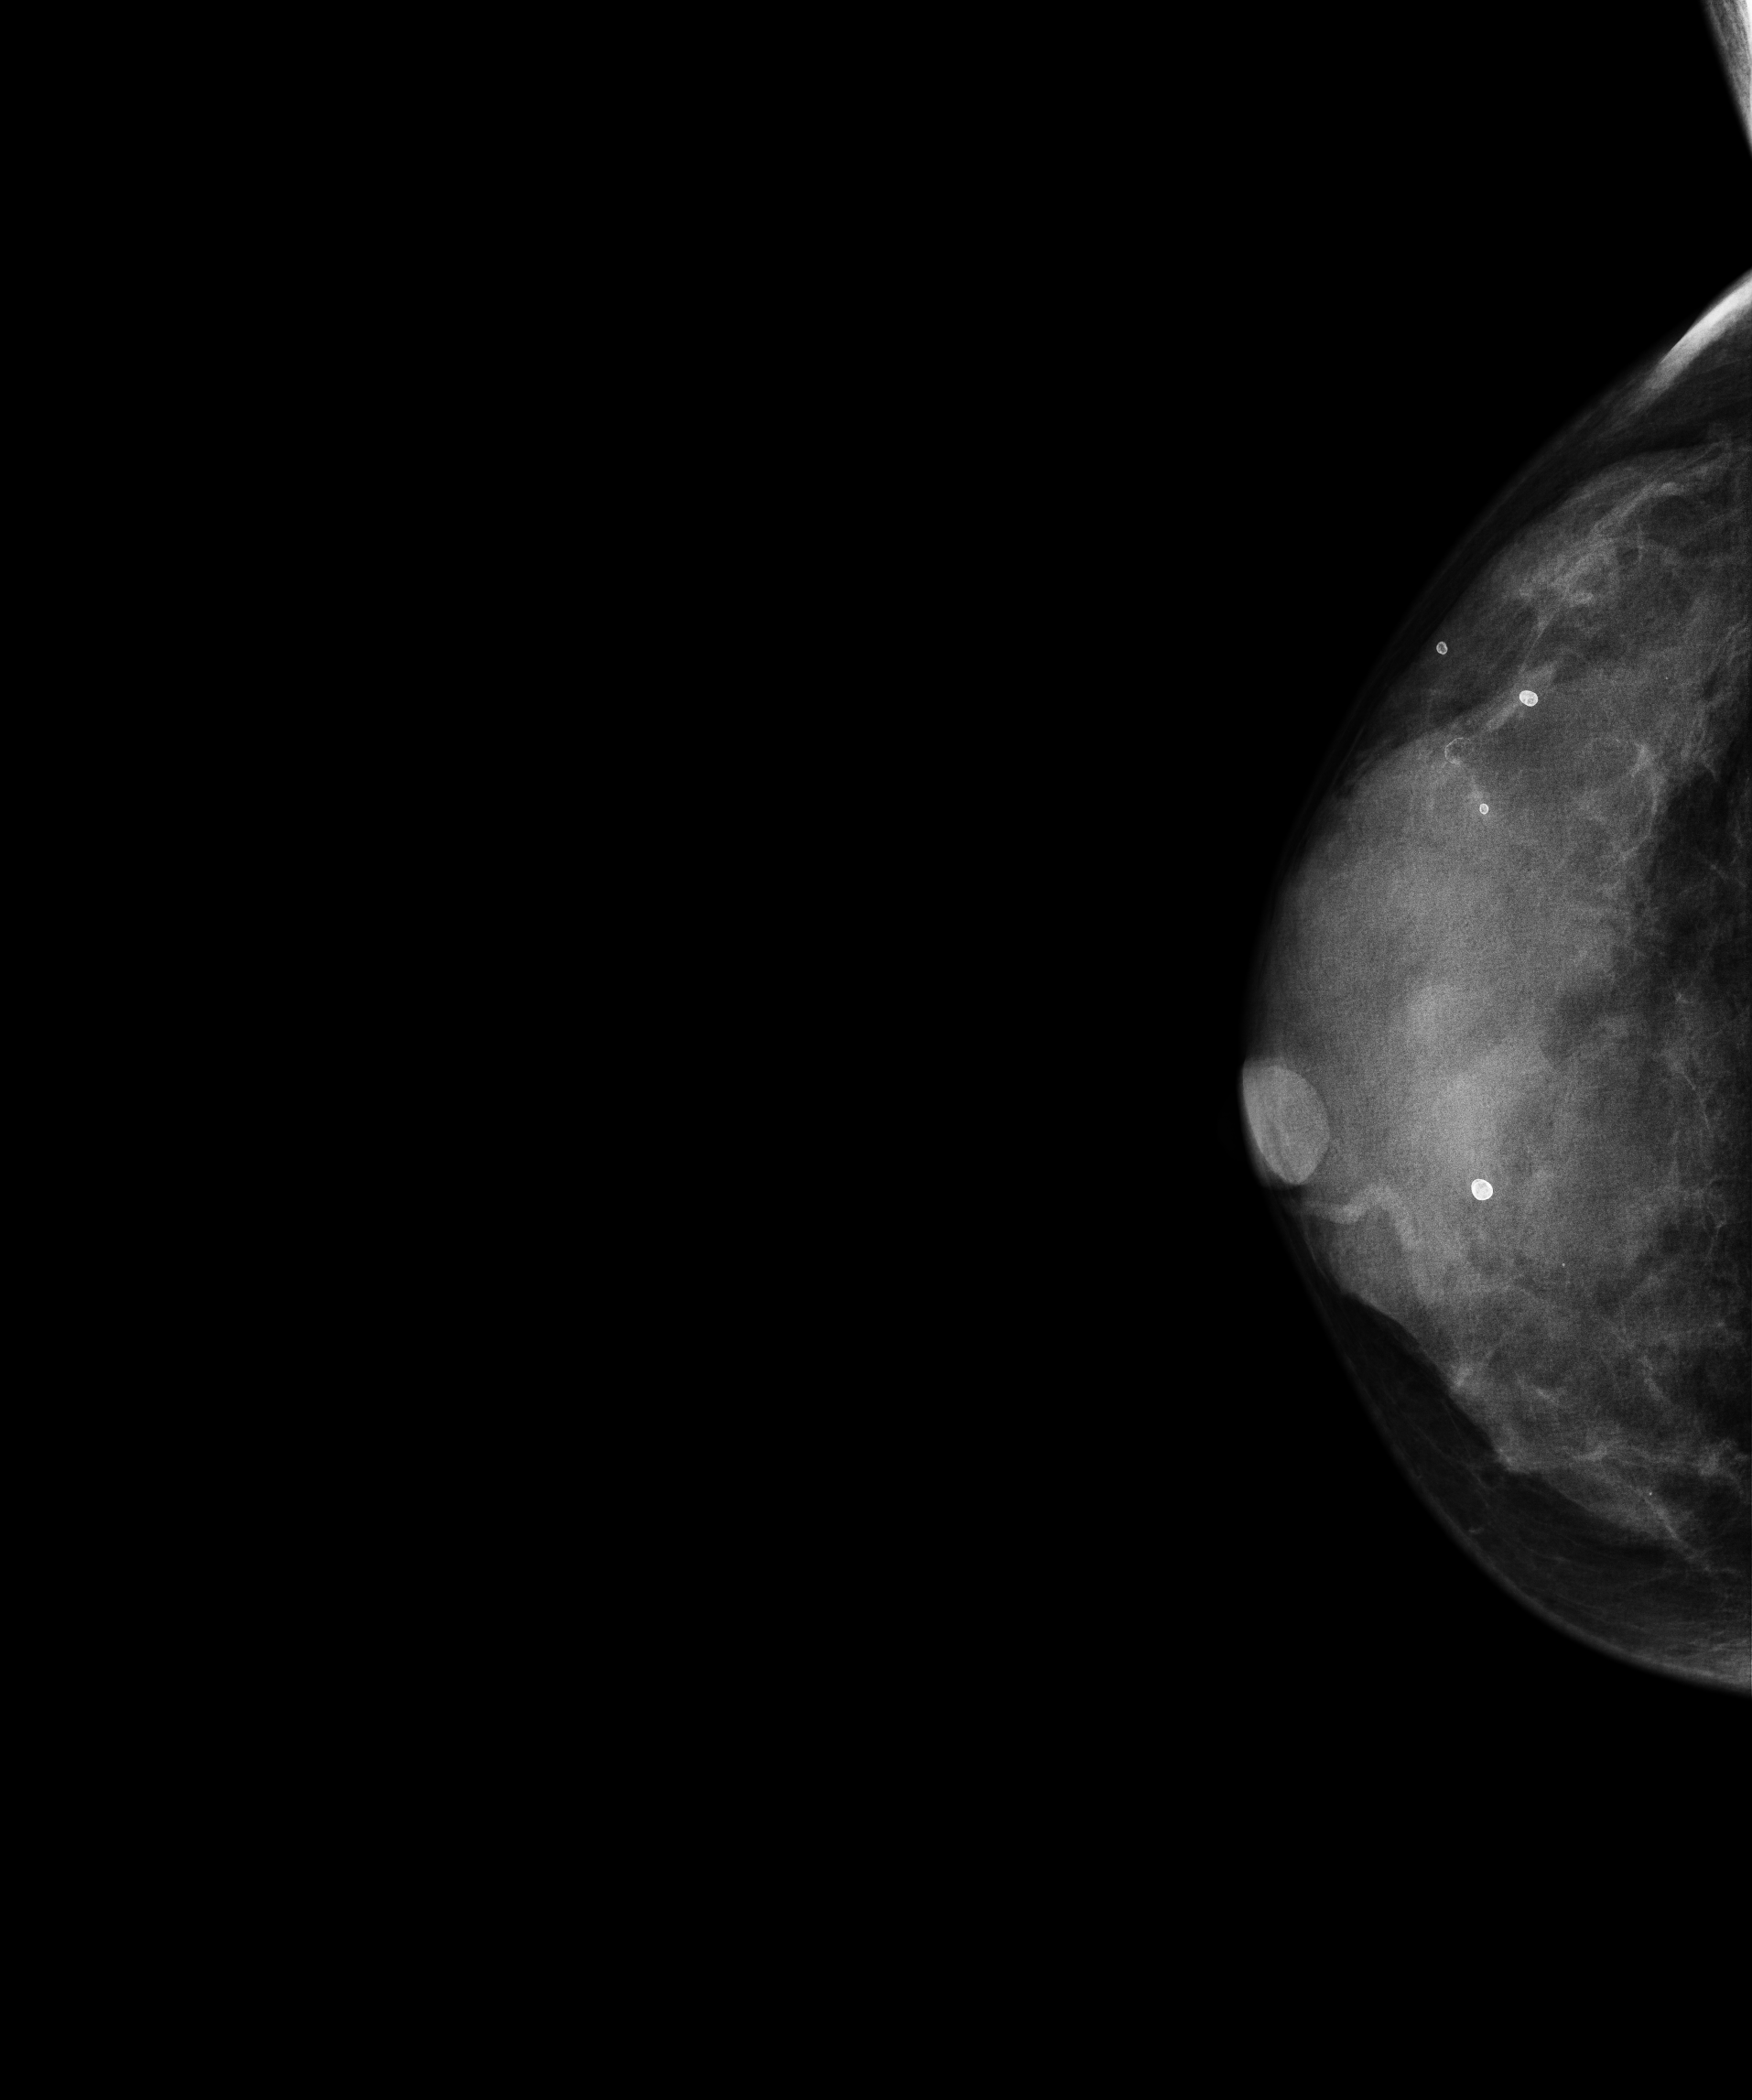
CC mammogram of the right breast. 56-year-old patient.
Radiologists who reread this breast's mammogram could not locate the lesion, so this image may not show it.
This breast has calcifications, biopsy-confirmed malignant.